Left-breast mammogram, CC. 78-year-old patient.
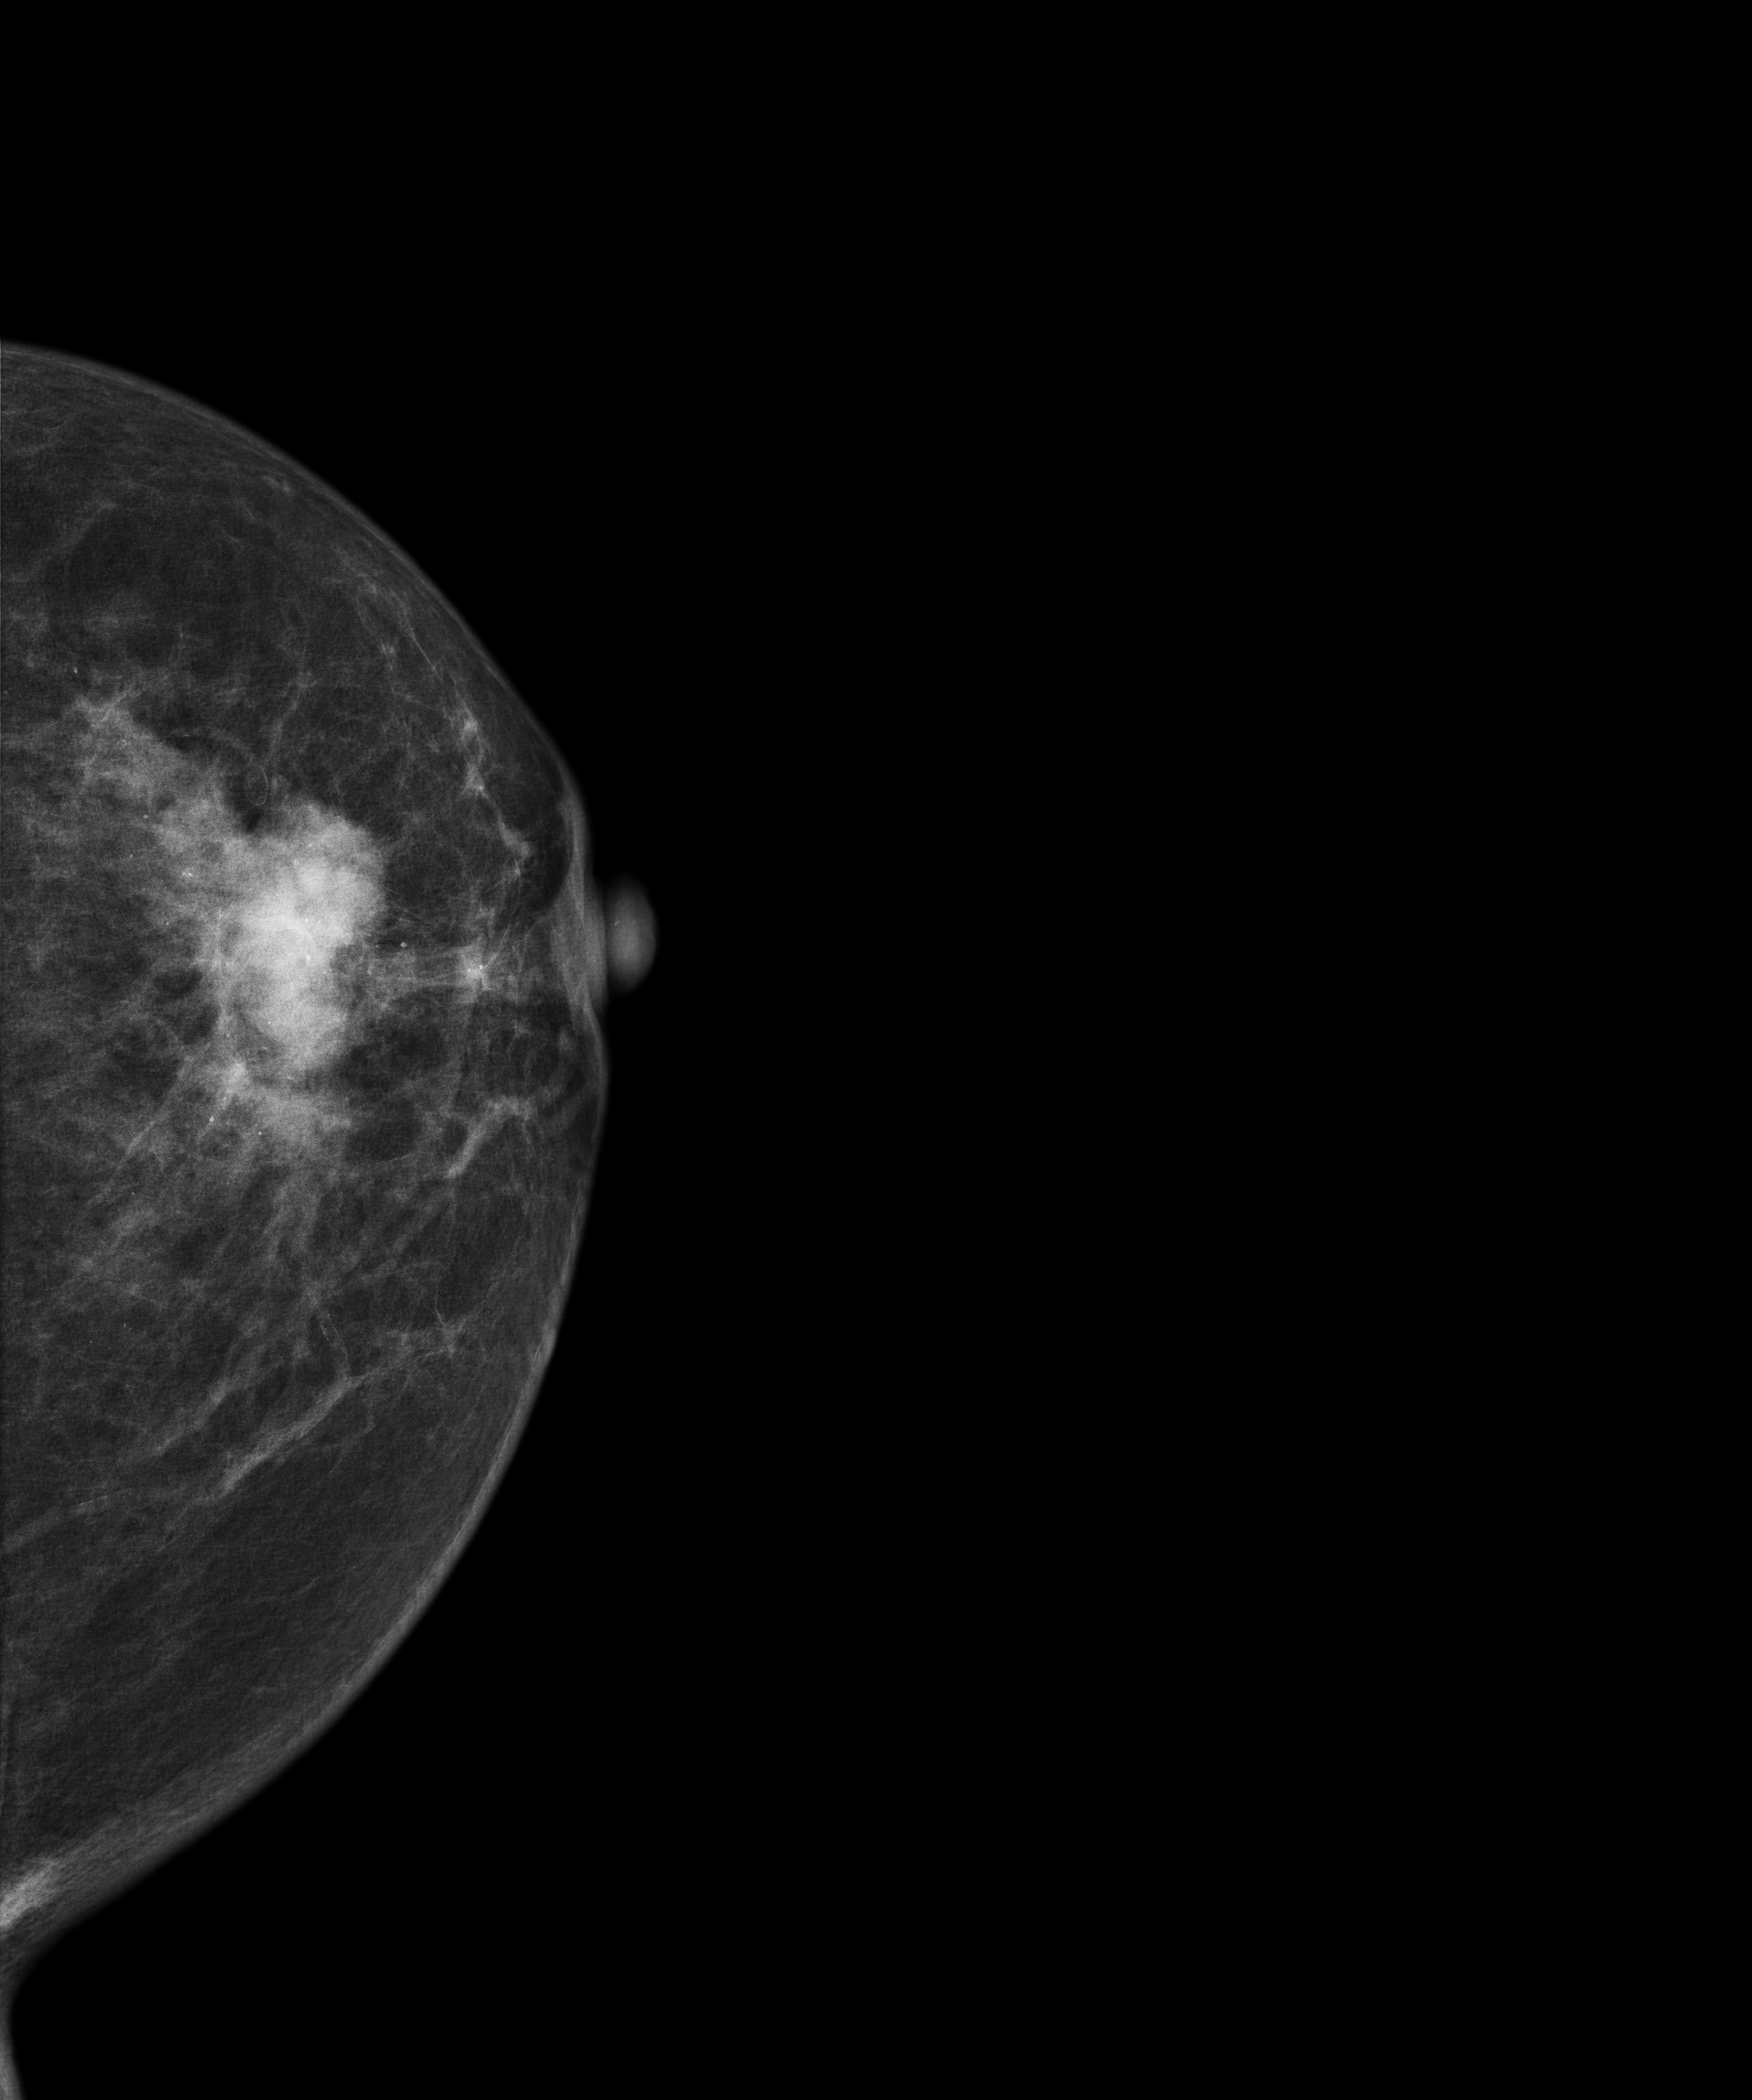
This breast has a mass and calcifications, histologically confirmed malignant.